Digital mammography. Right breast, cranio-caudal projection. Patient age 33.
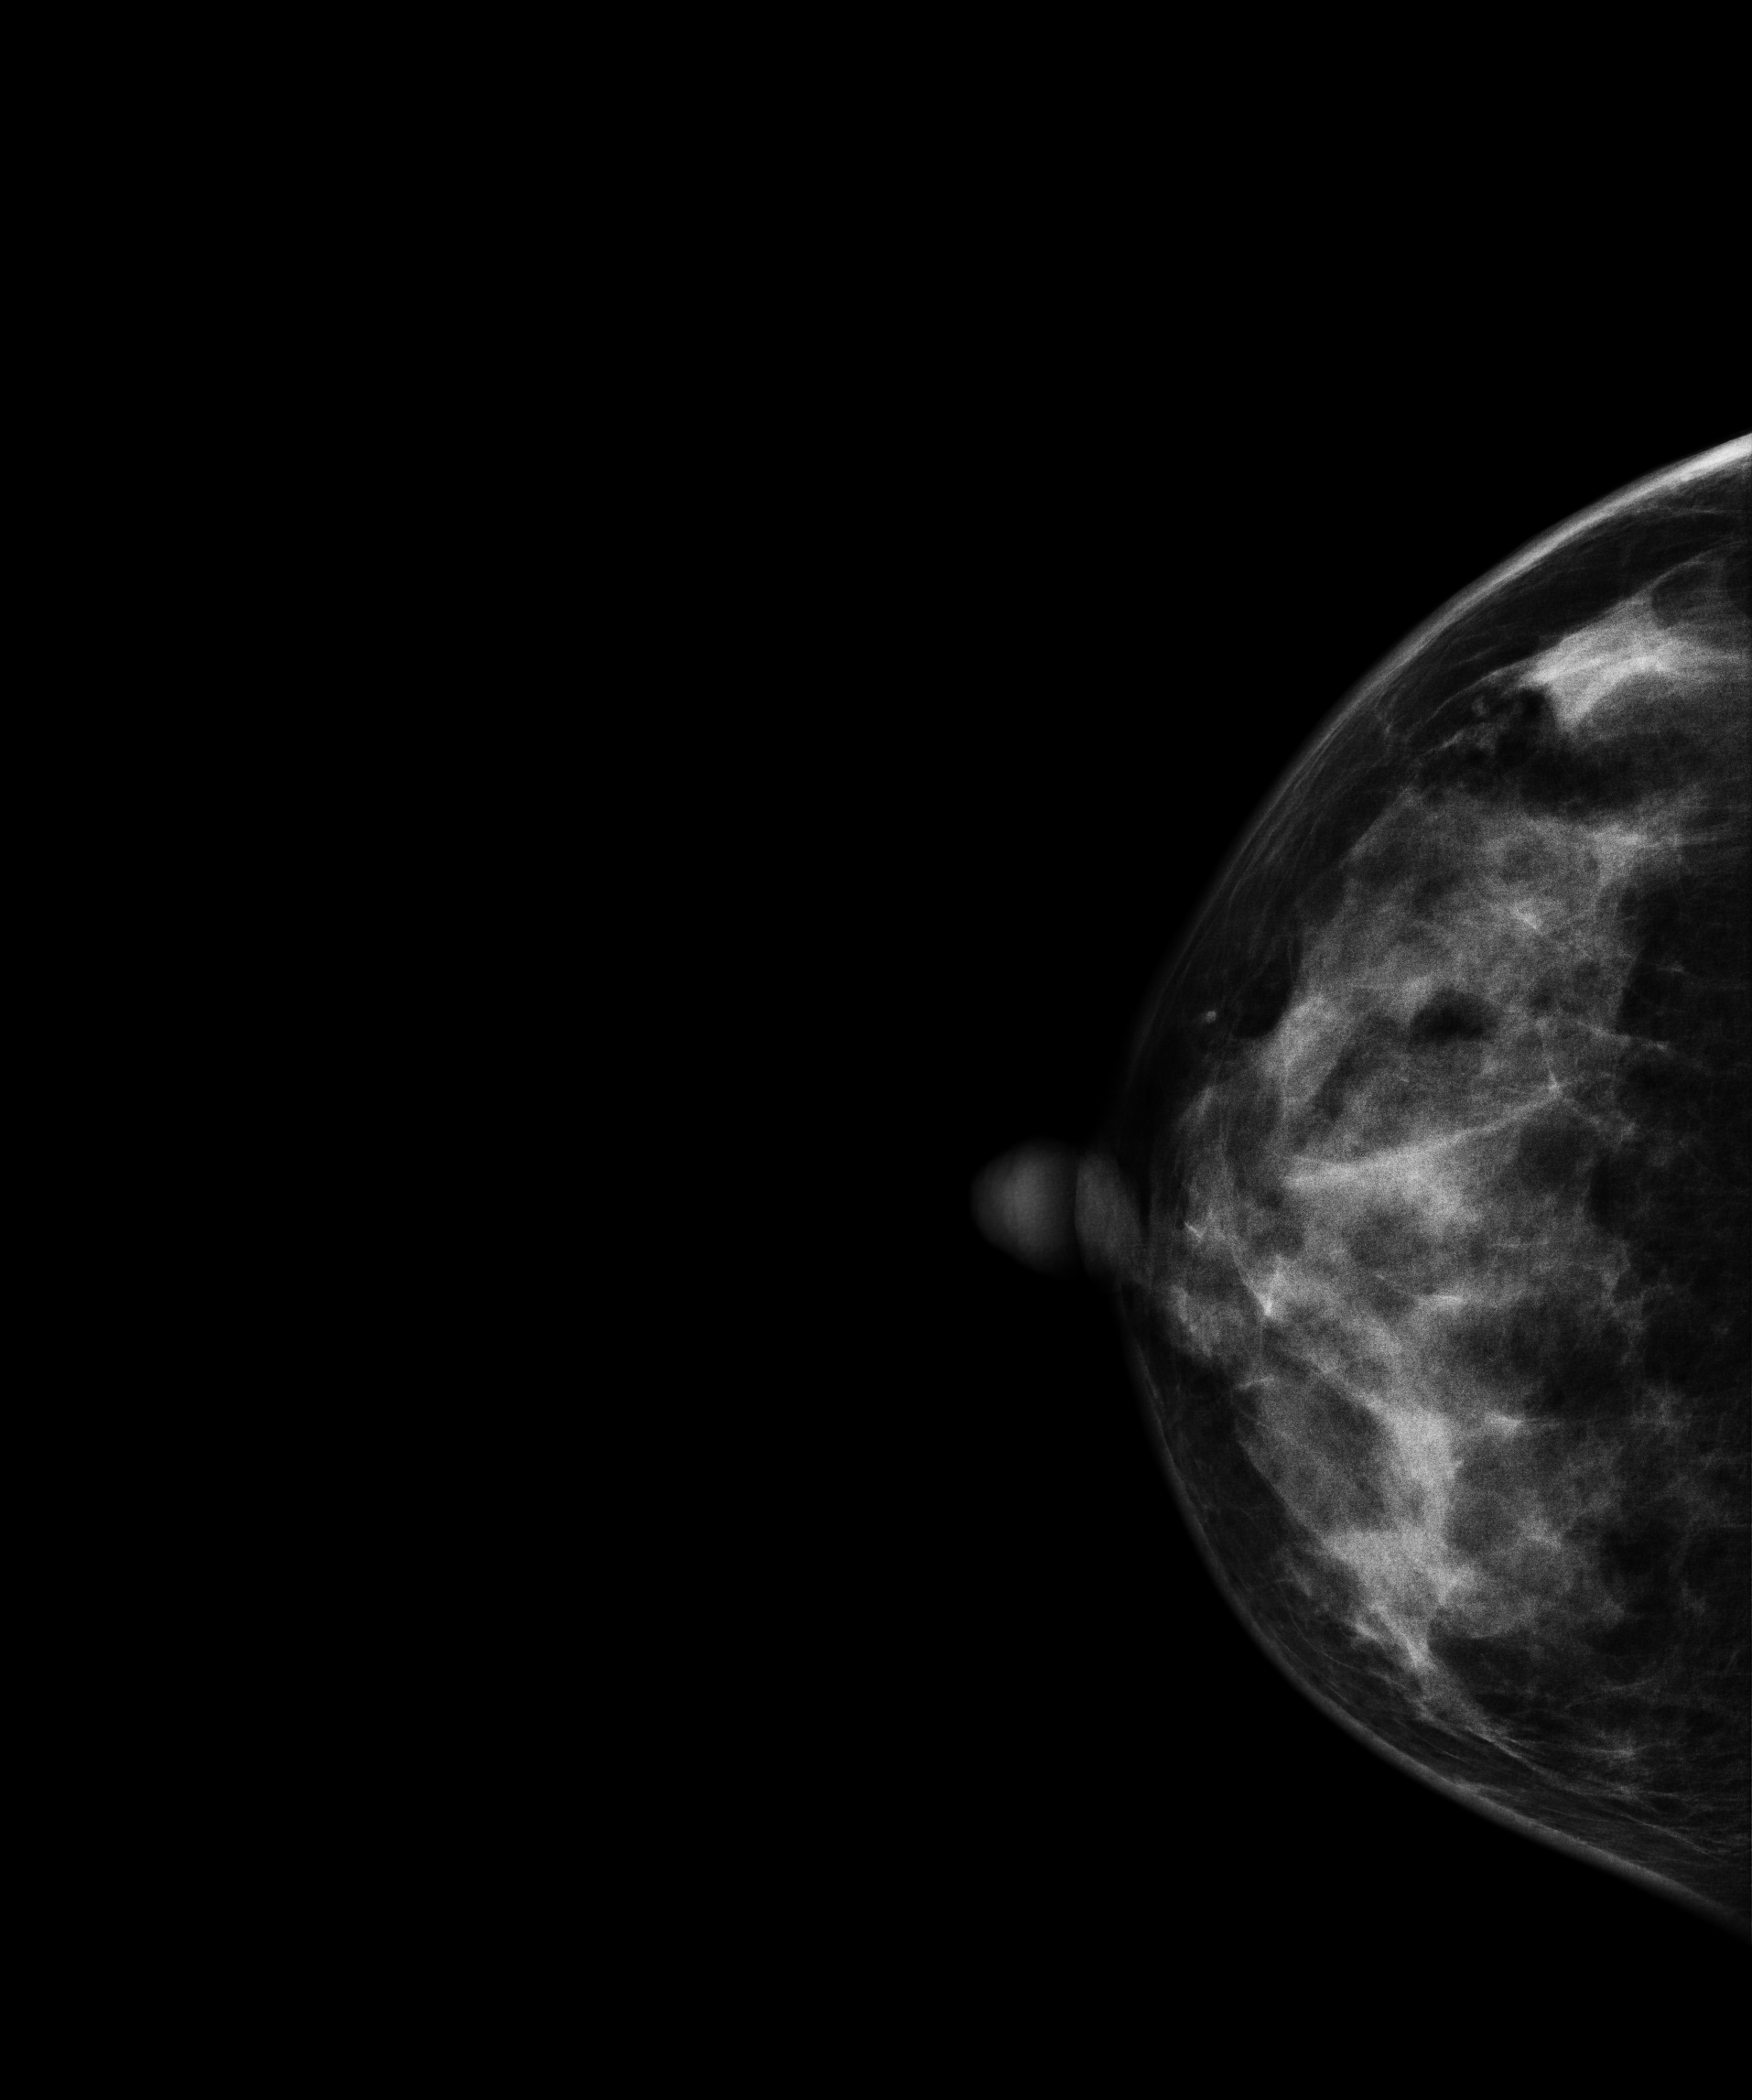
Contralateral breast — no documented abnormality on this side.